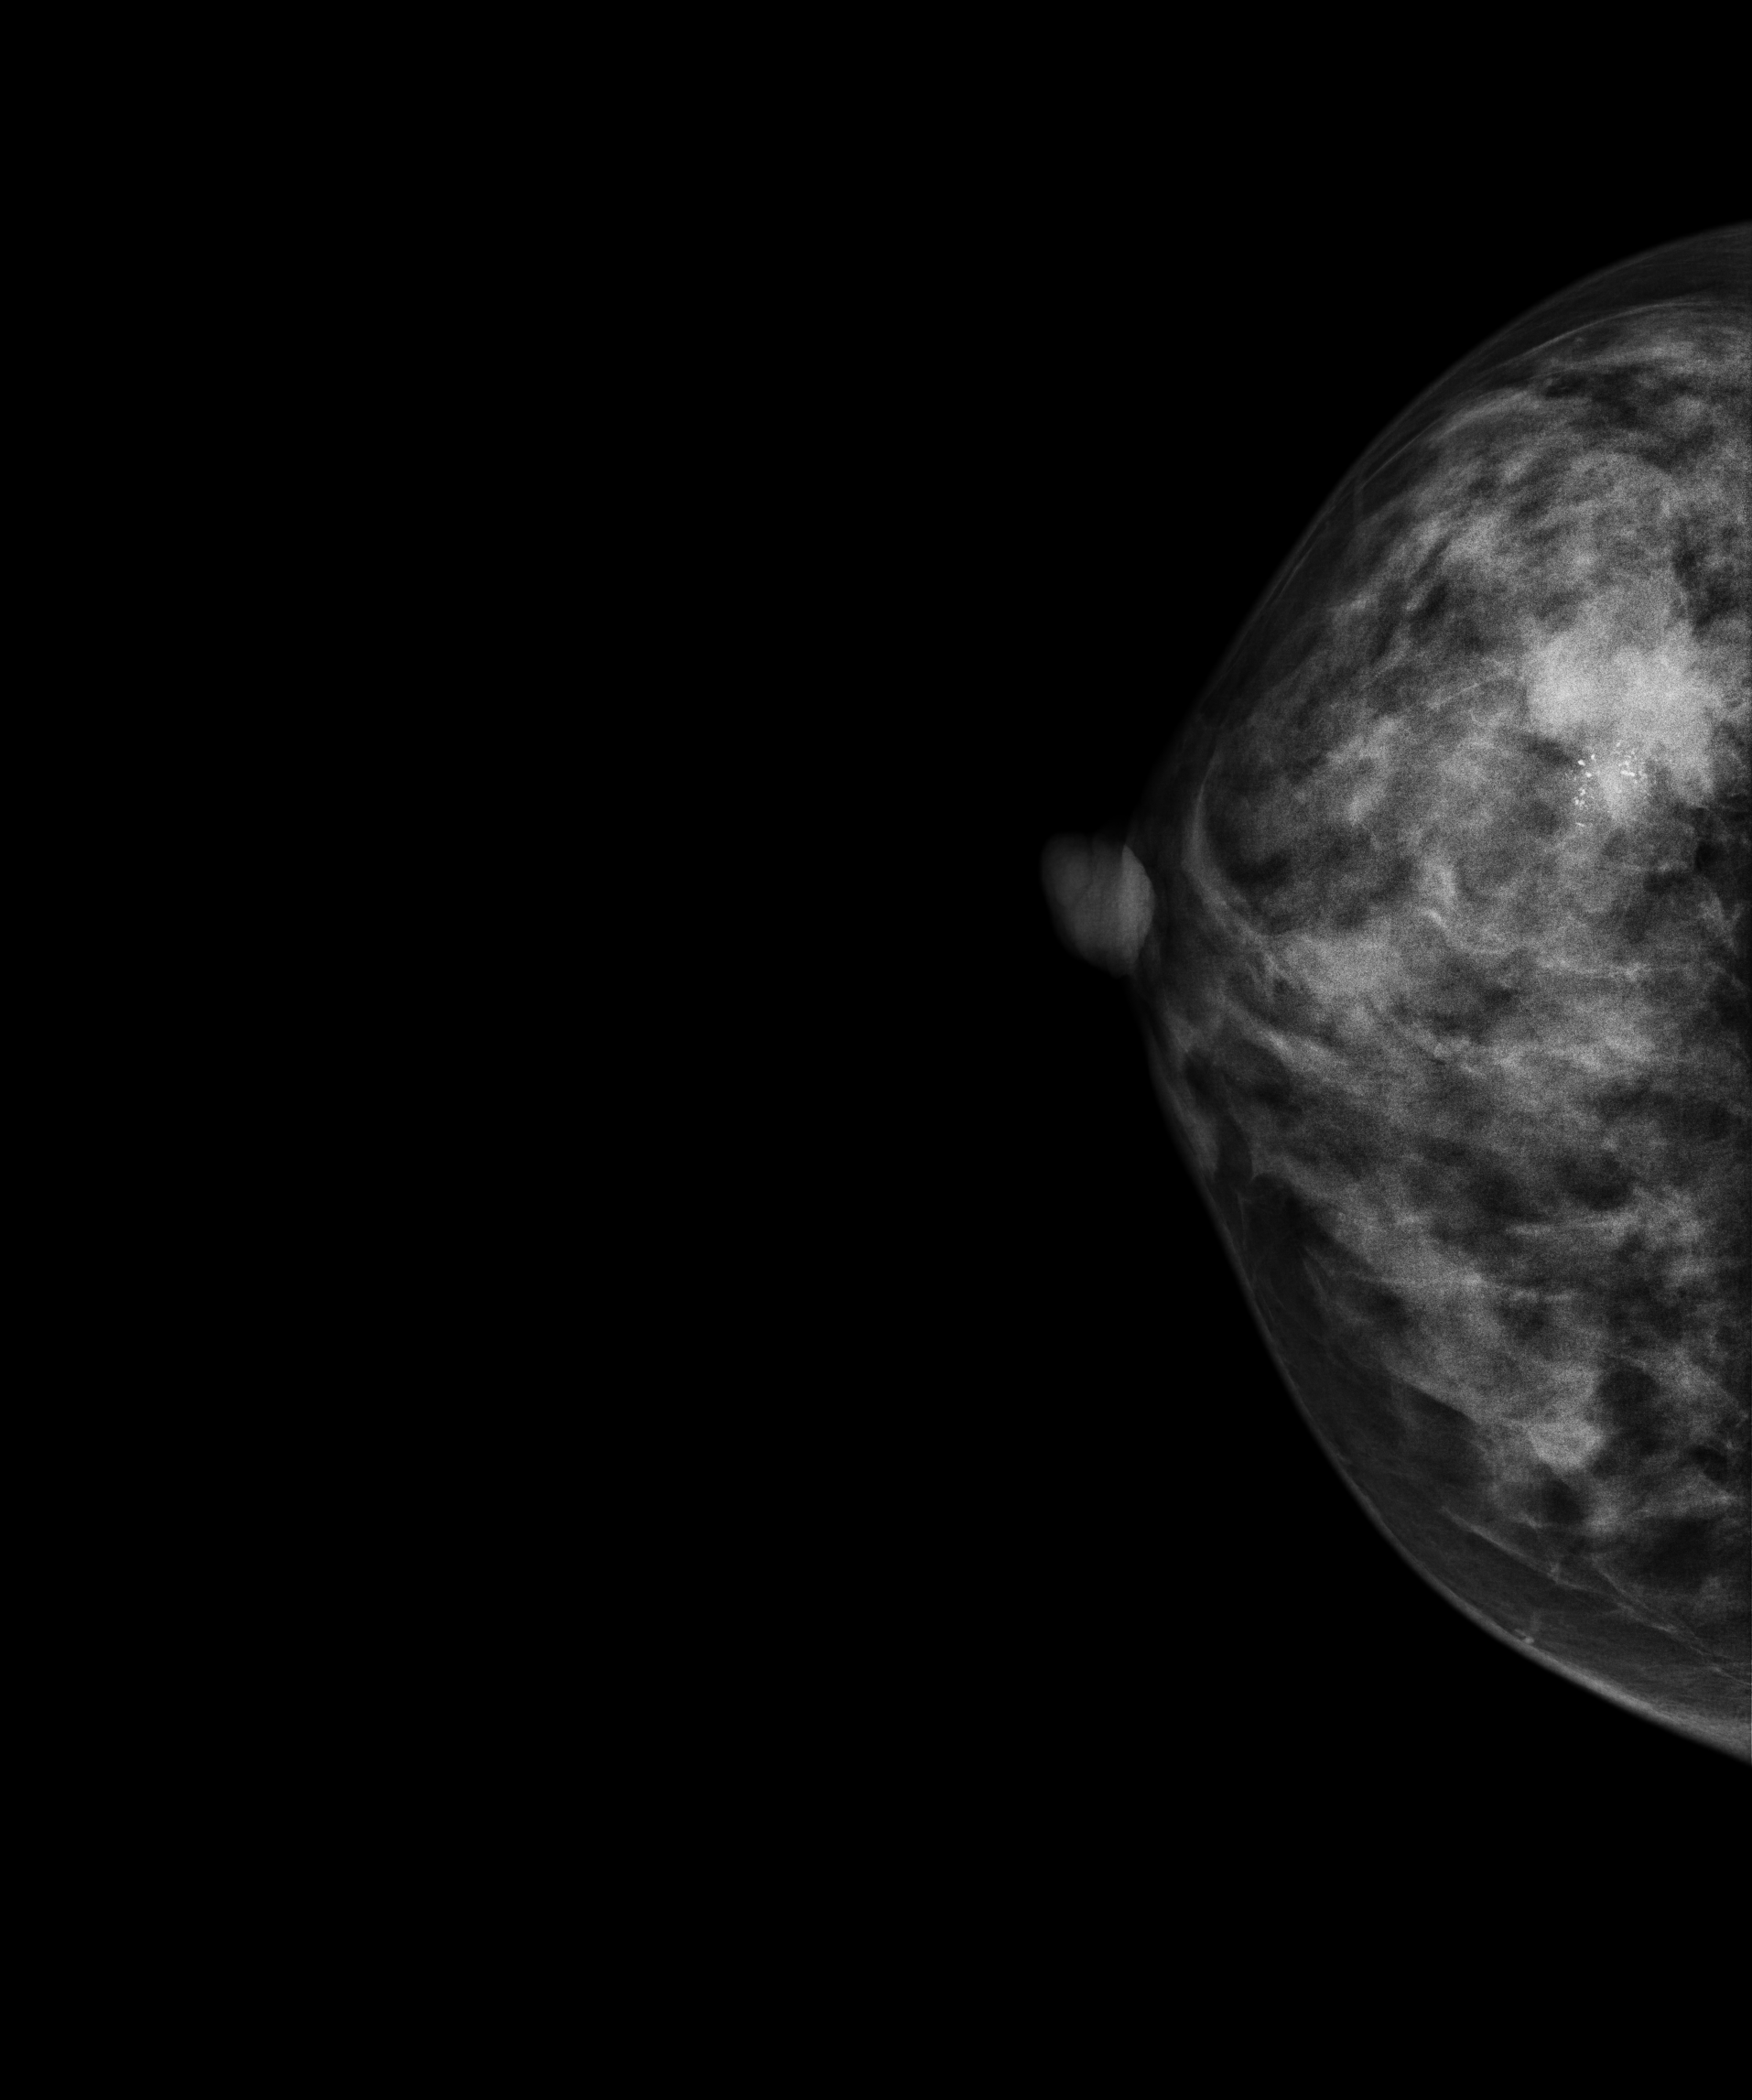
Mammogram — right cranio-caudal. 40 y/o patient.
This breast has a mass and calcifications, biopsy-proven malignant.